Medio-lateral oblique mammogram of the left breast. Patient age 57.
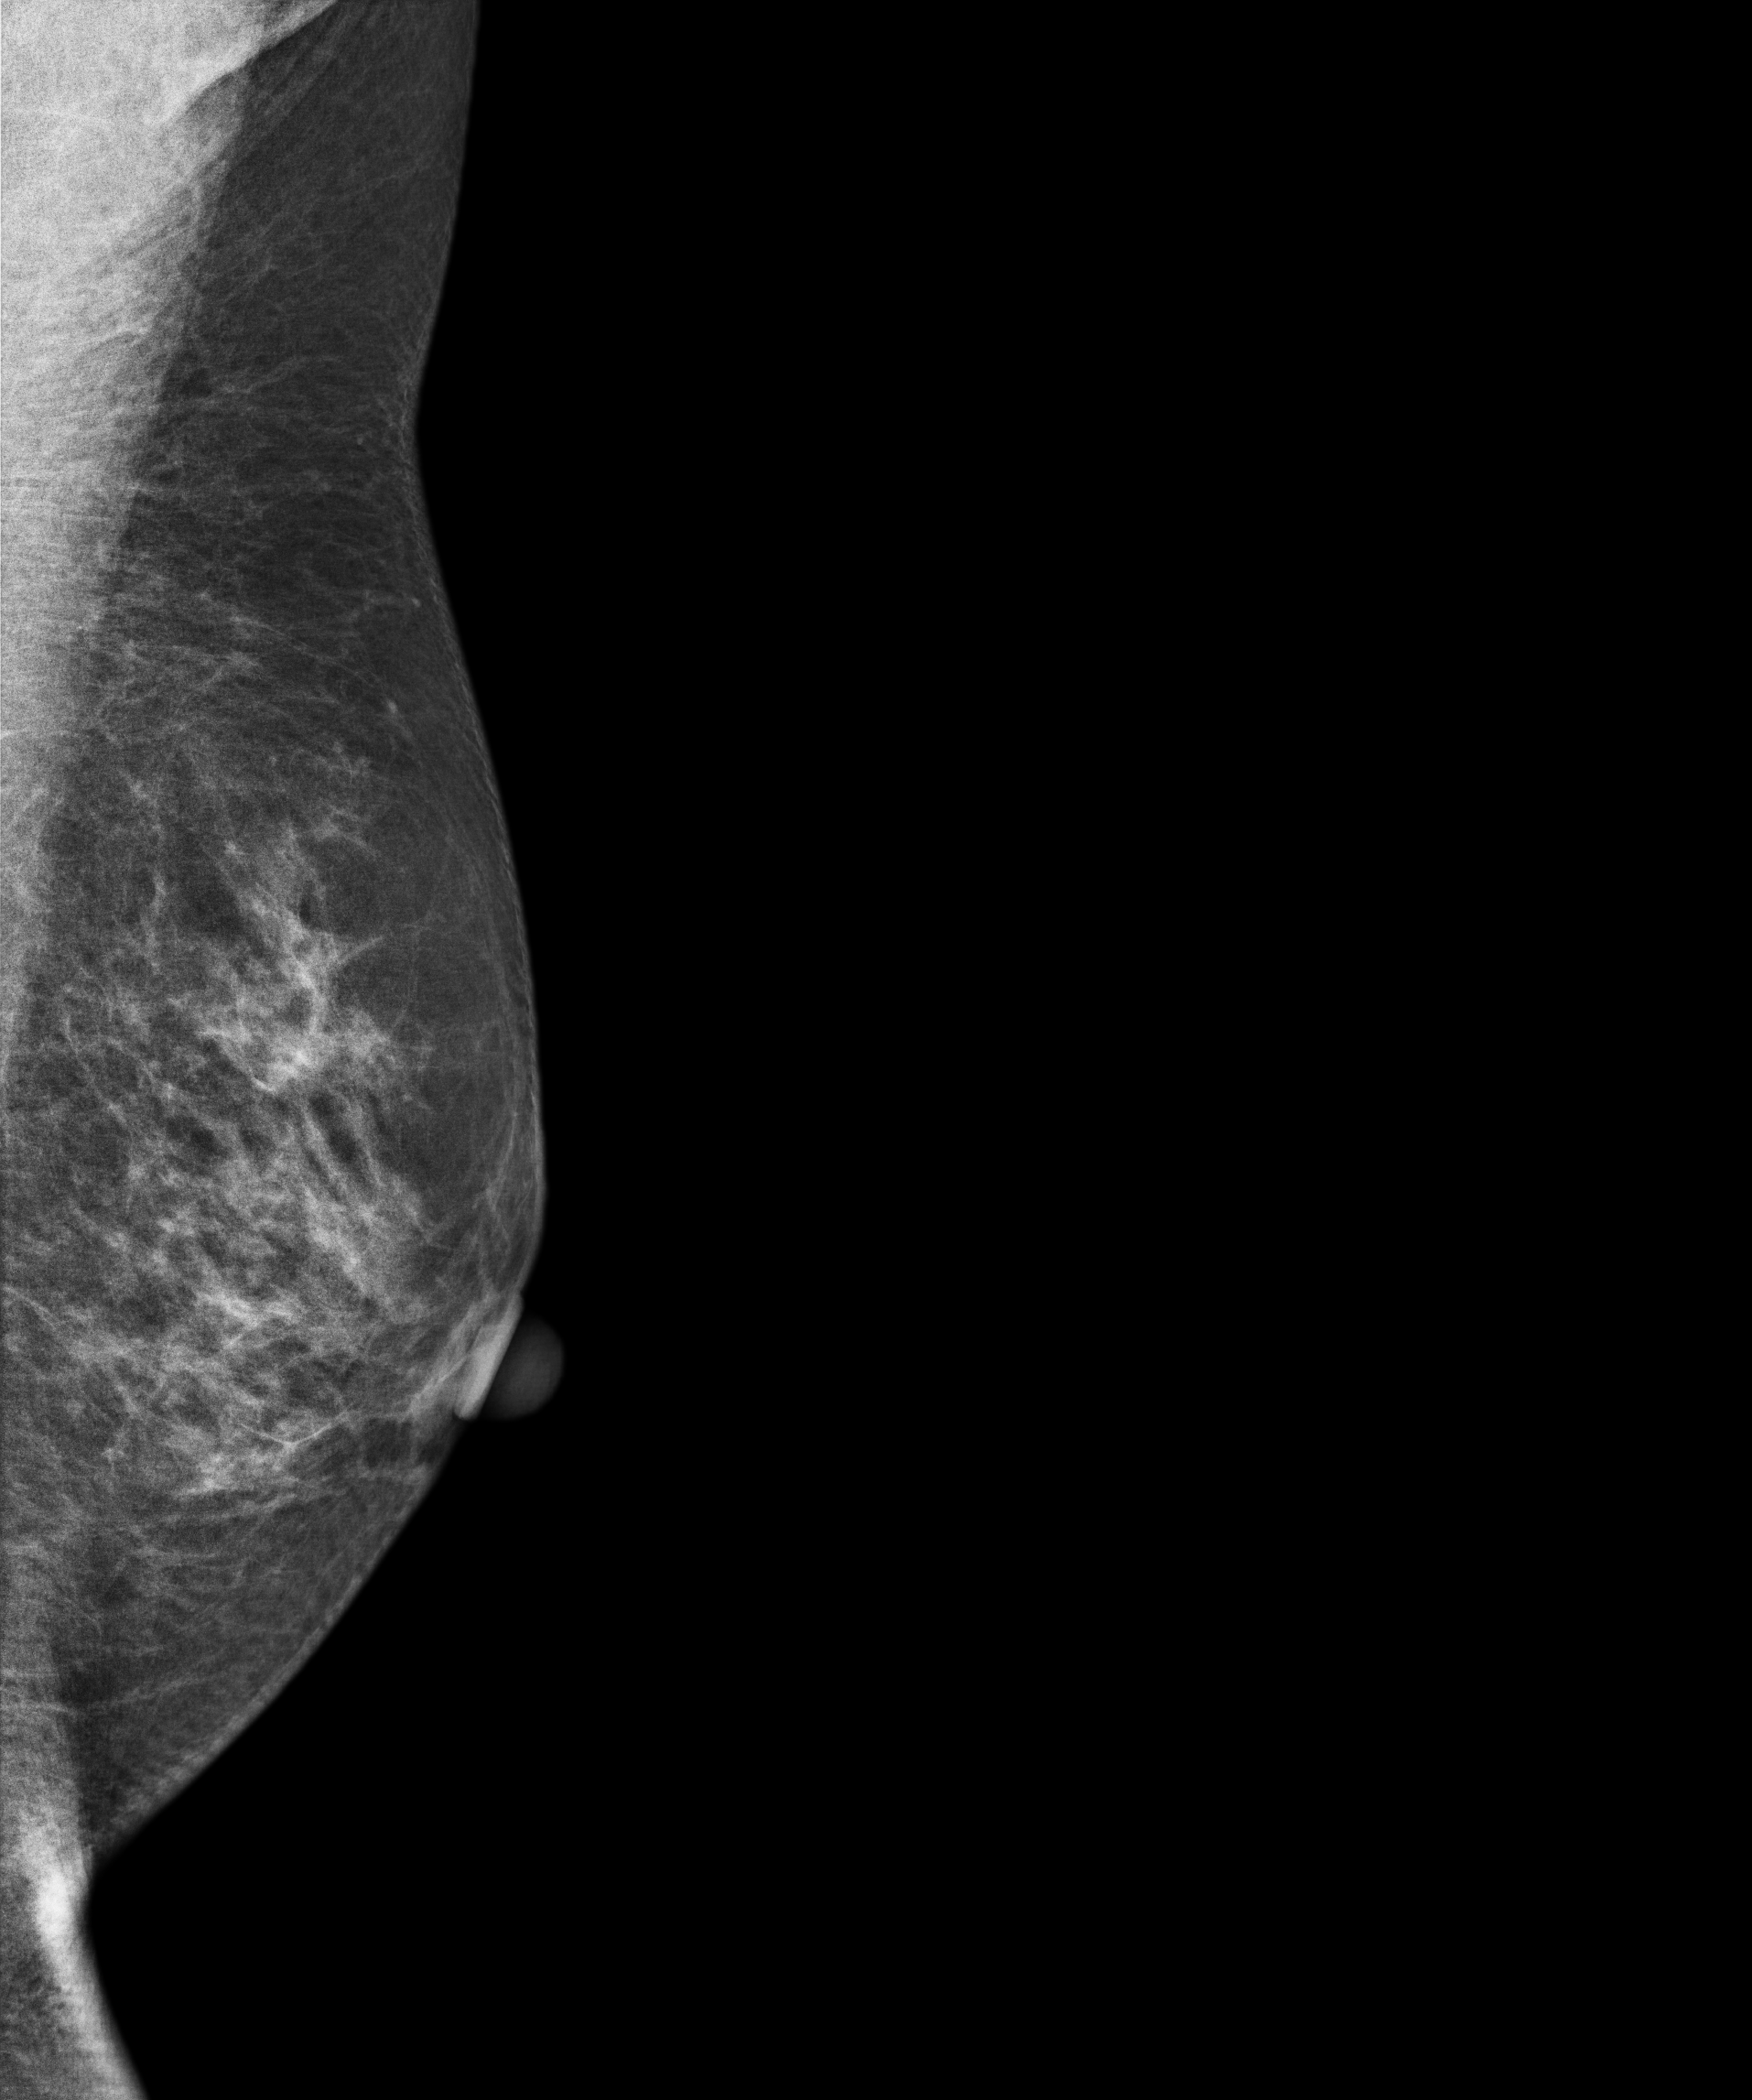
Contralateral breast — no documented abnormality on this side.